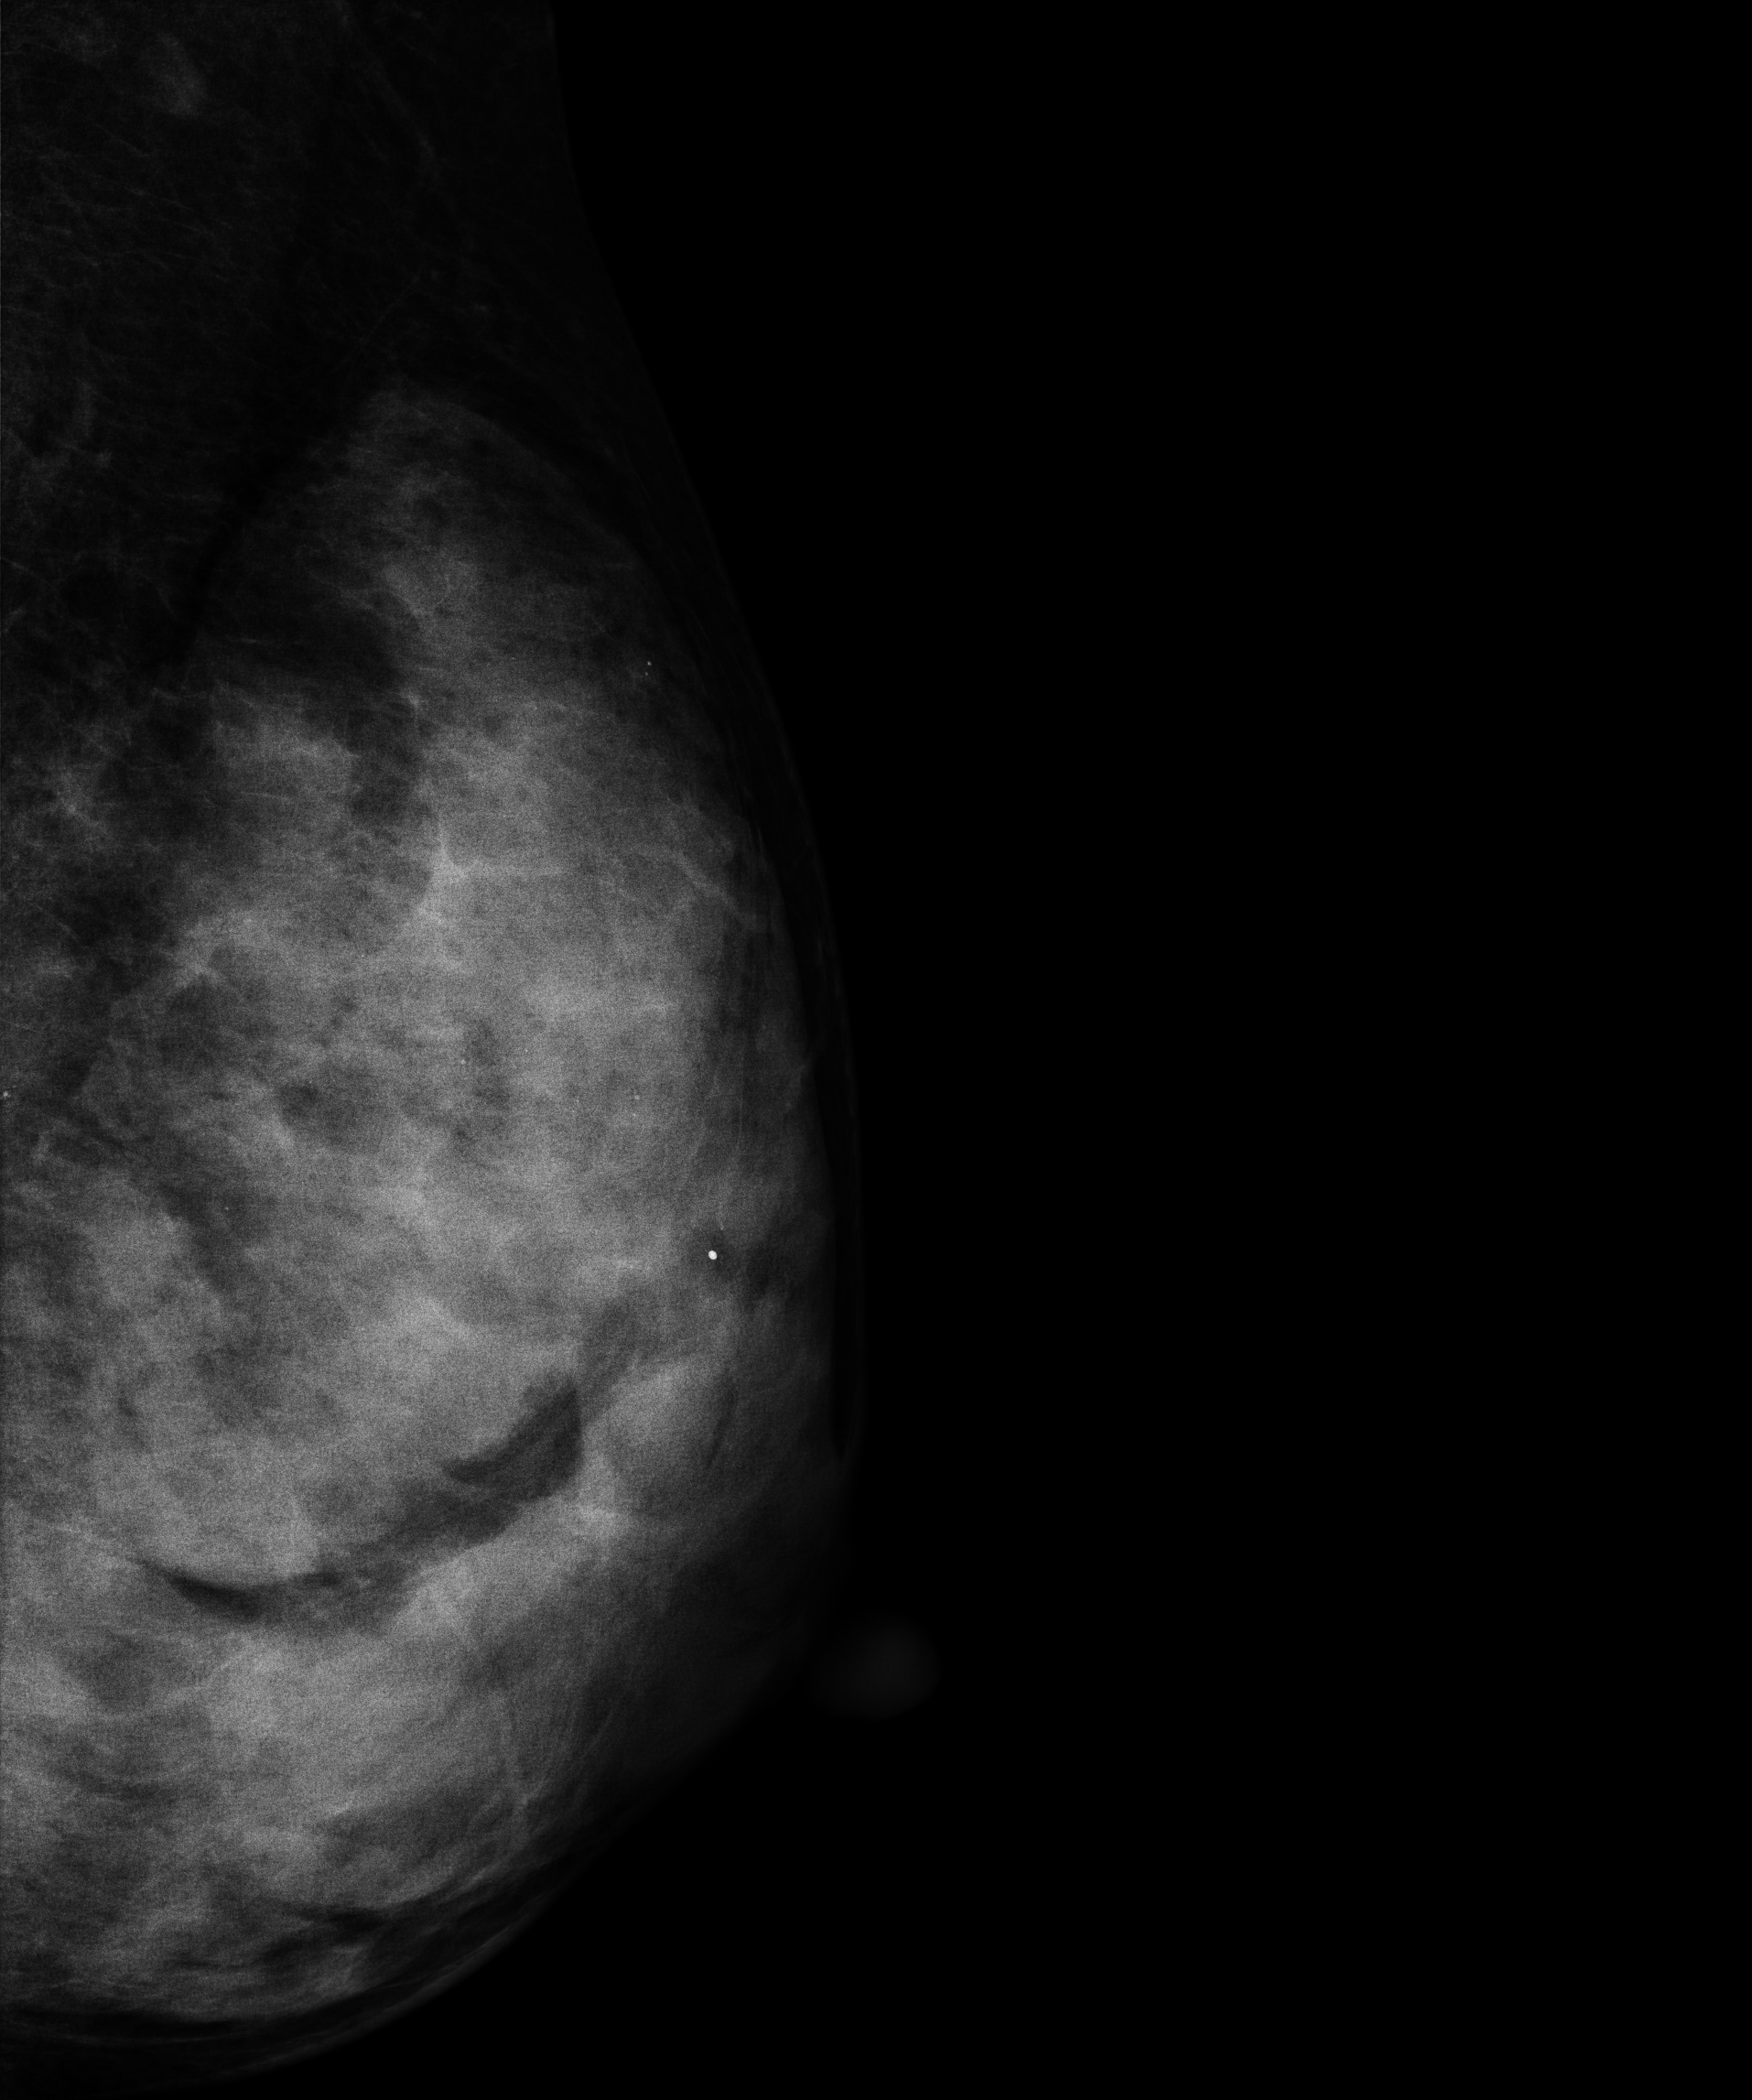
Mammogram, left breast, MLO view. 47 y/o patient.
Contralateral breast — no documented abnormality on this side.